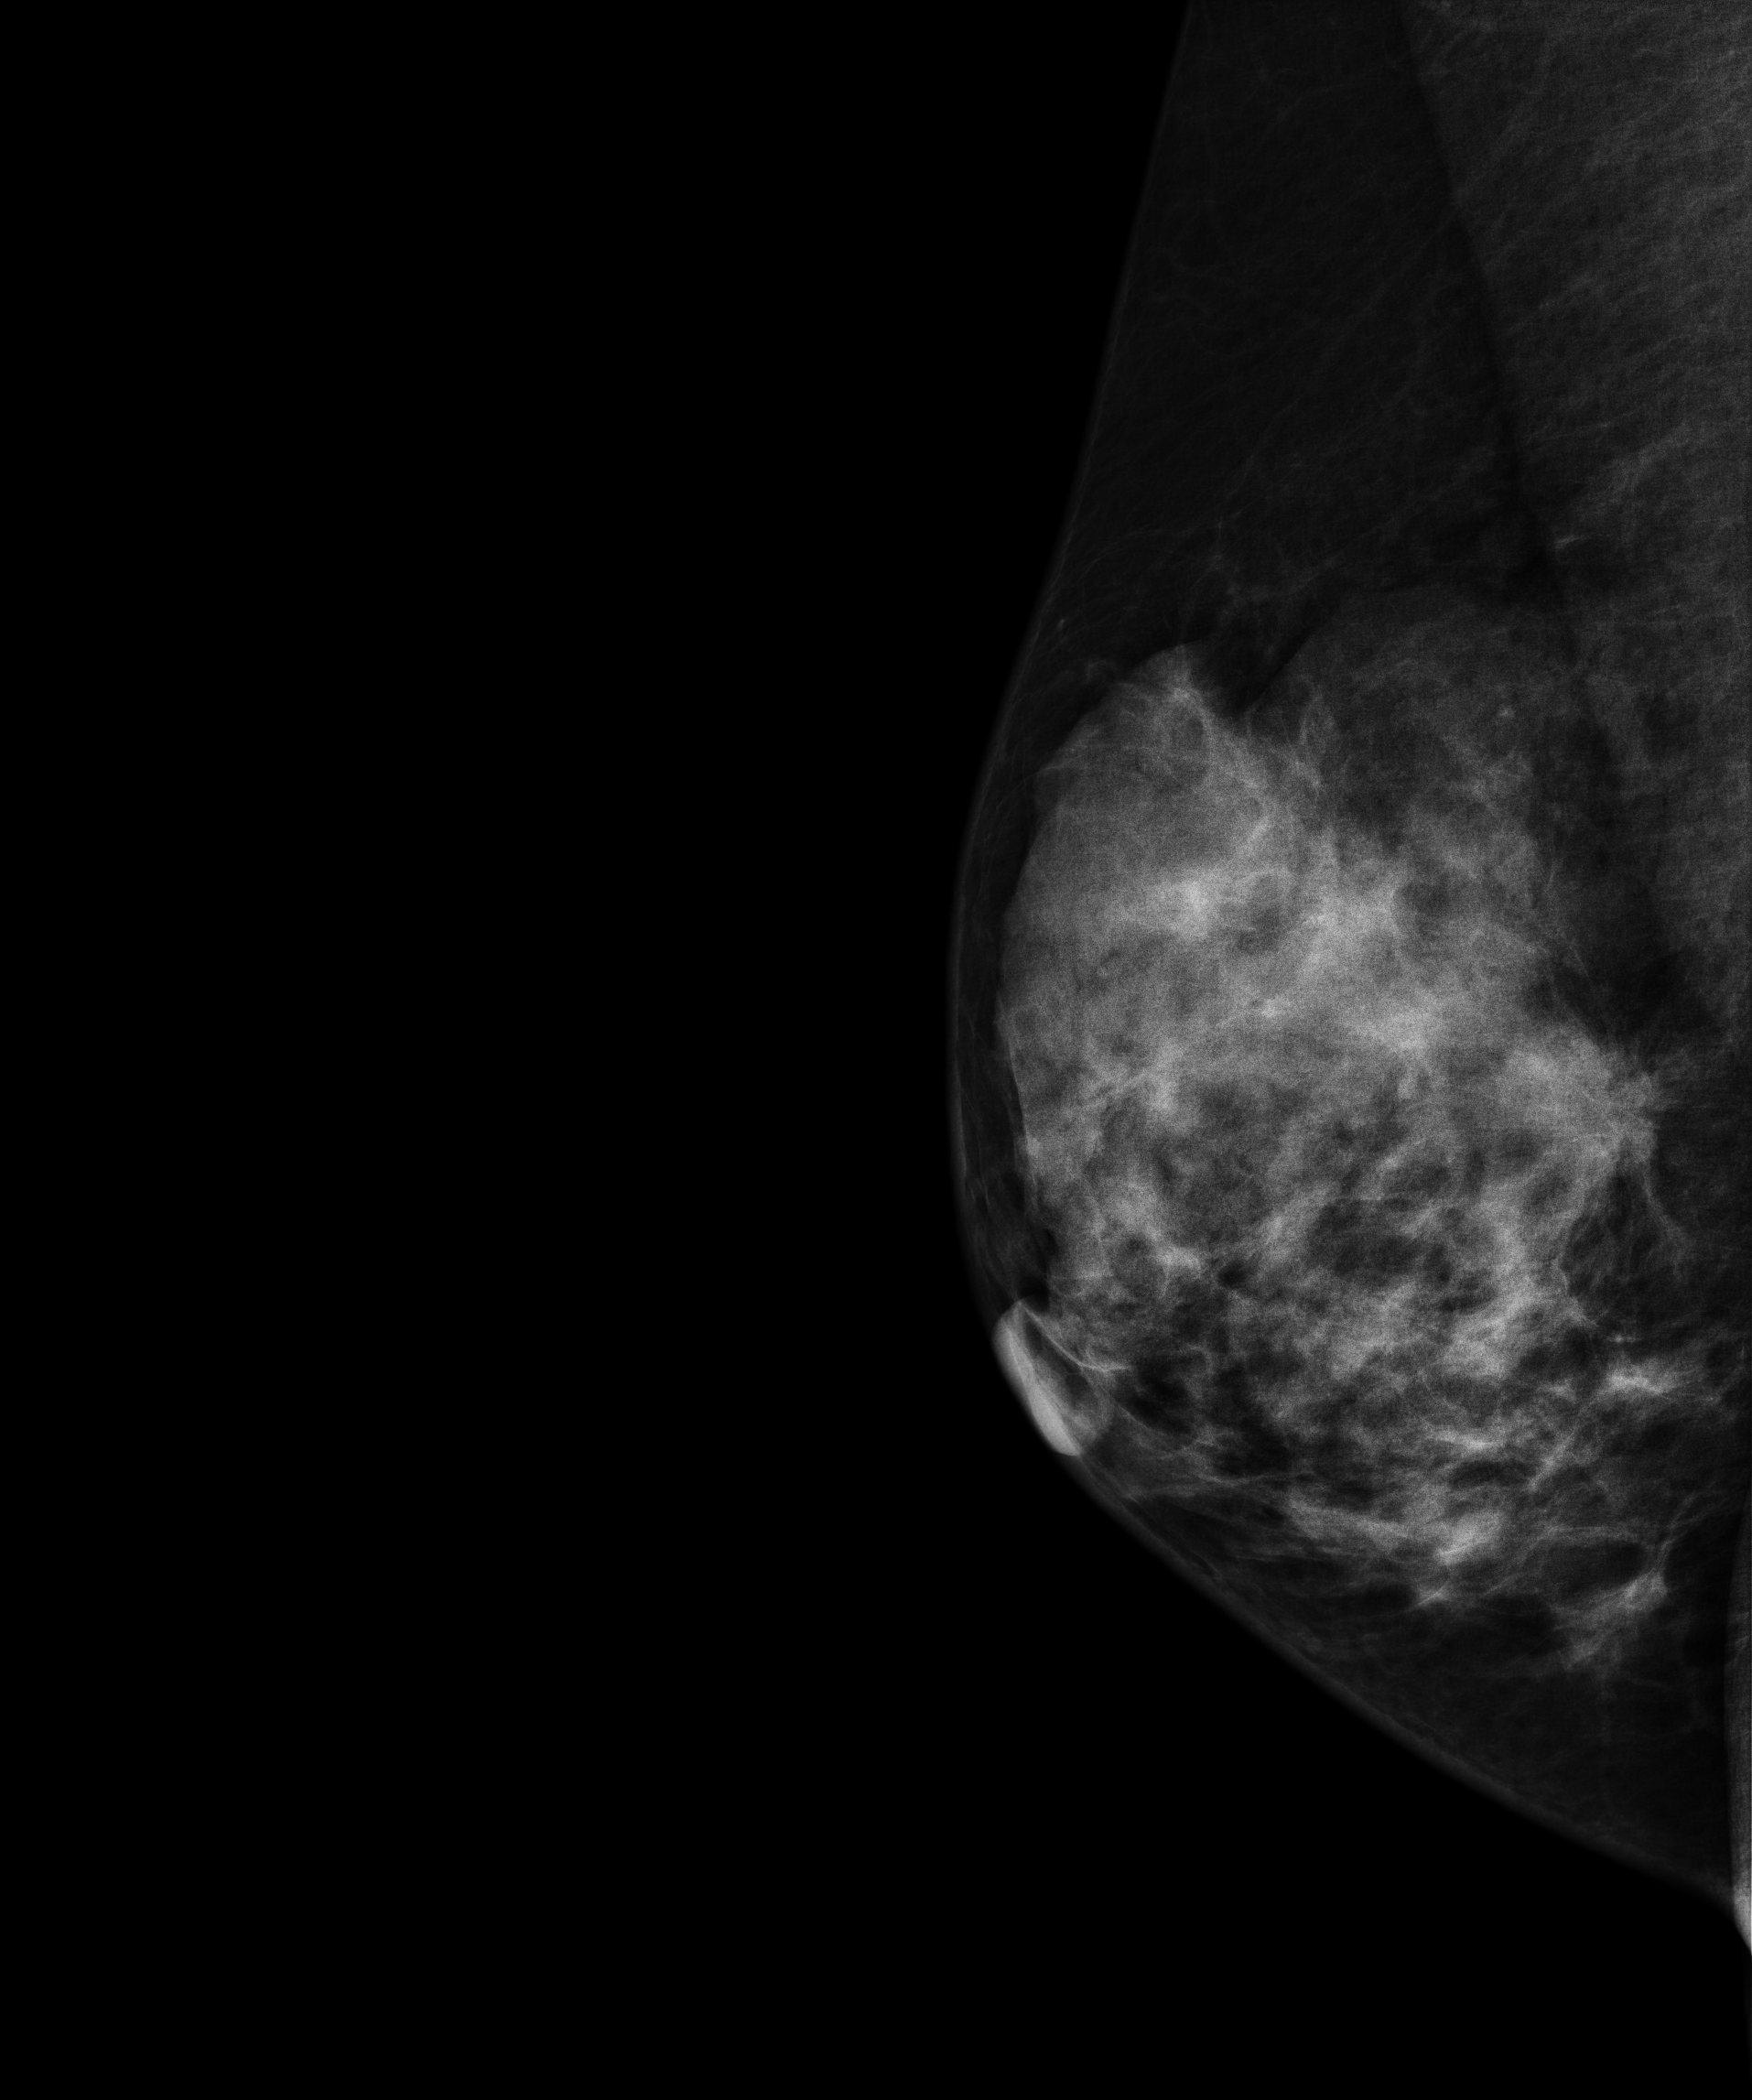
MLO mammogram of the right breast. 46-year-old patient.
This breast has a mass, pathology-confirmed malignant.